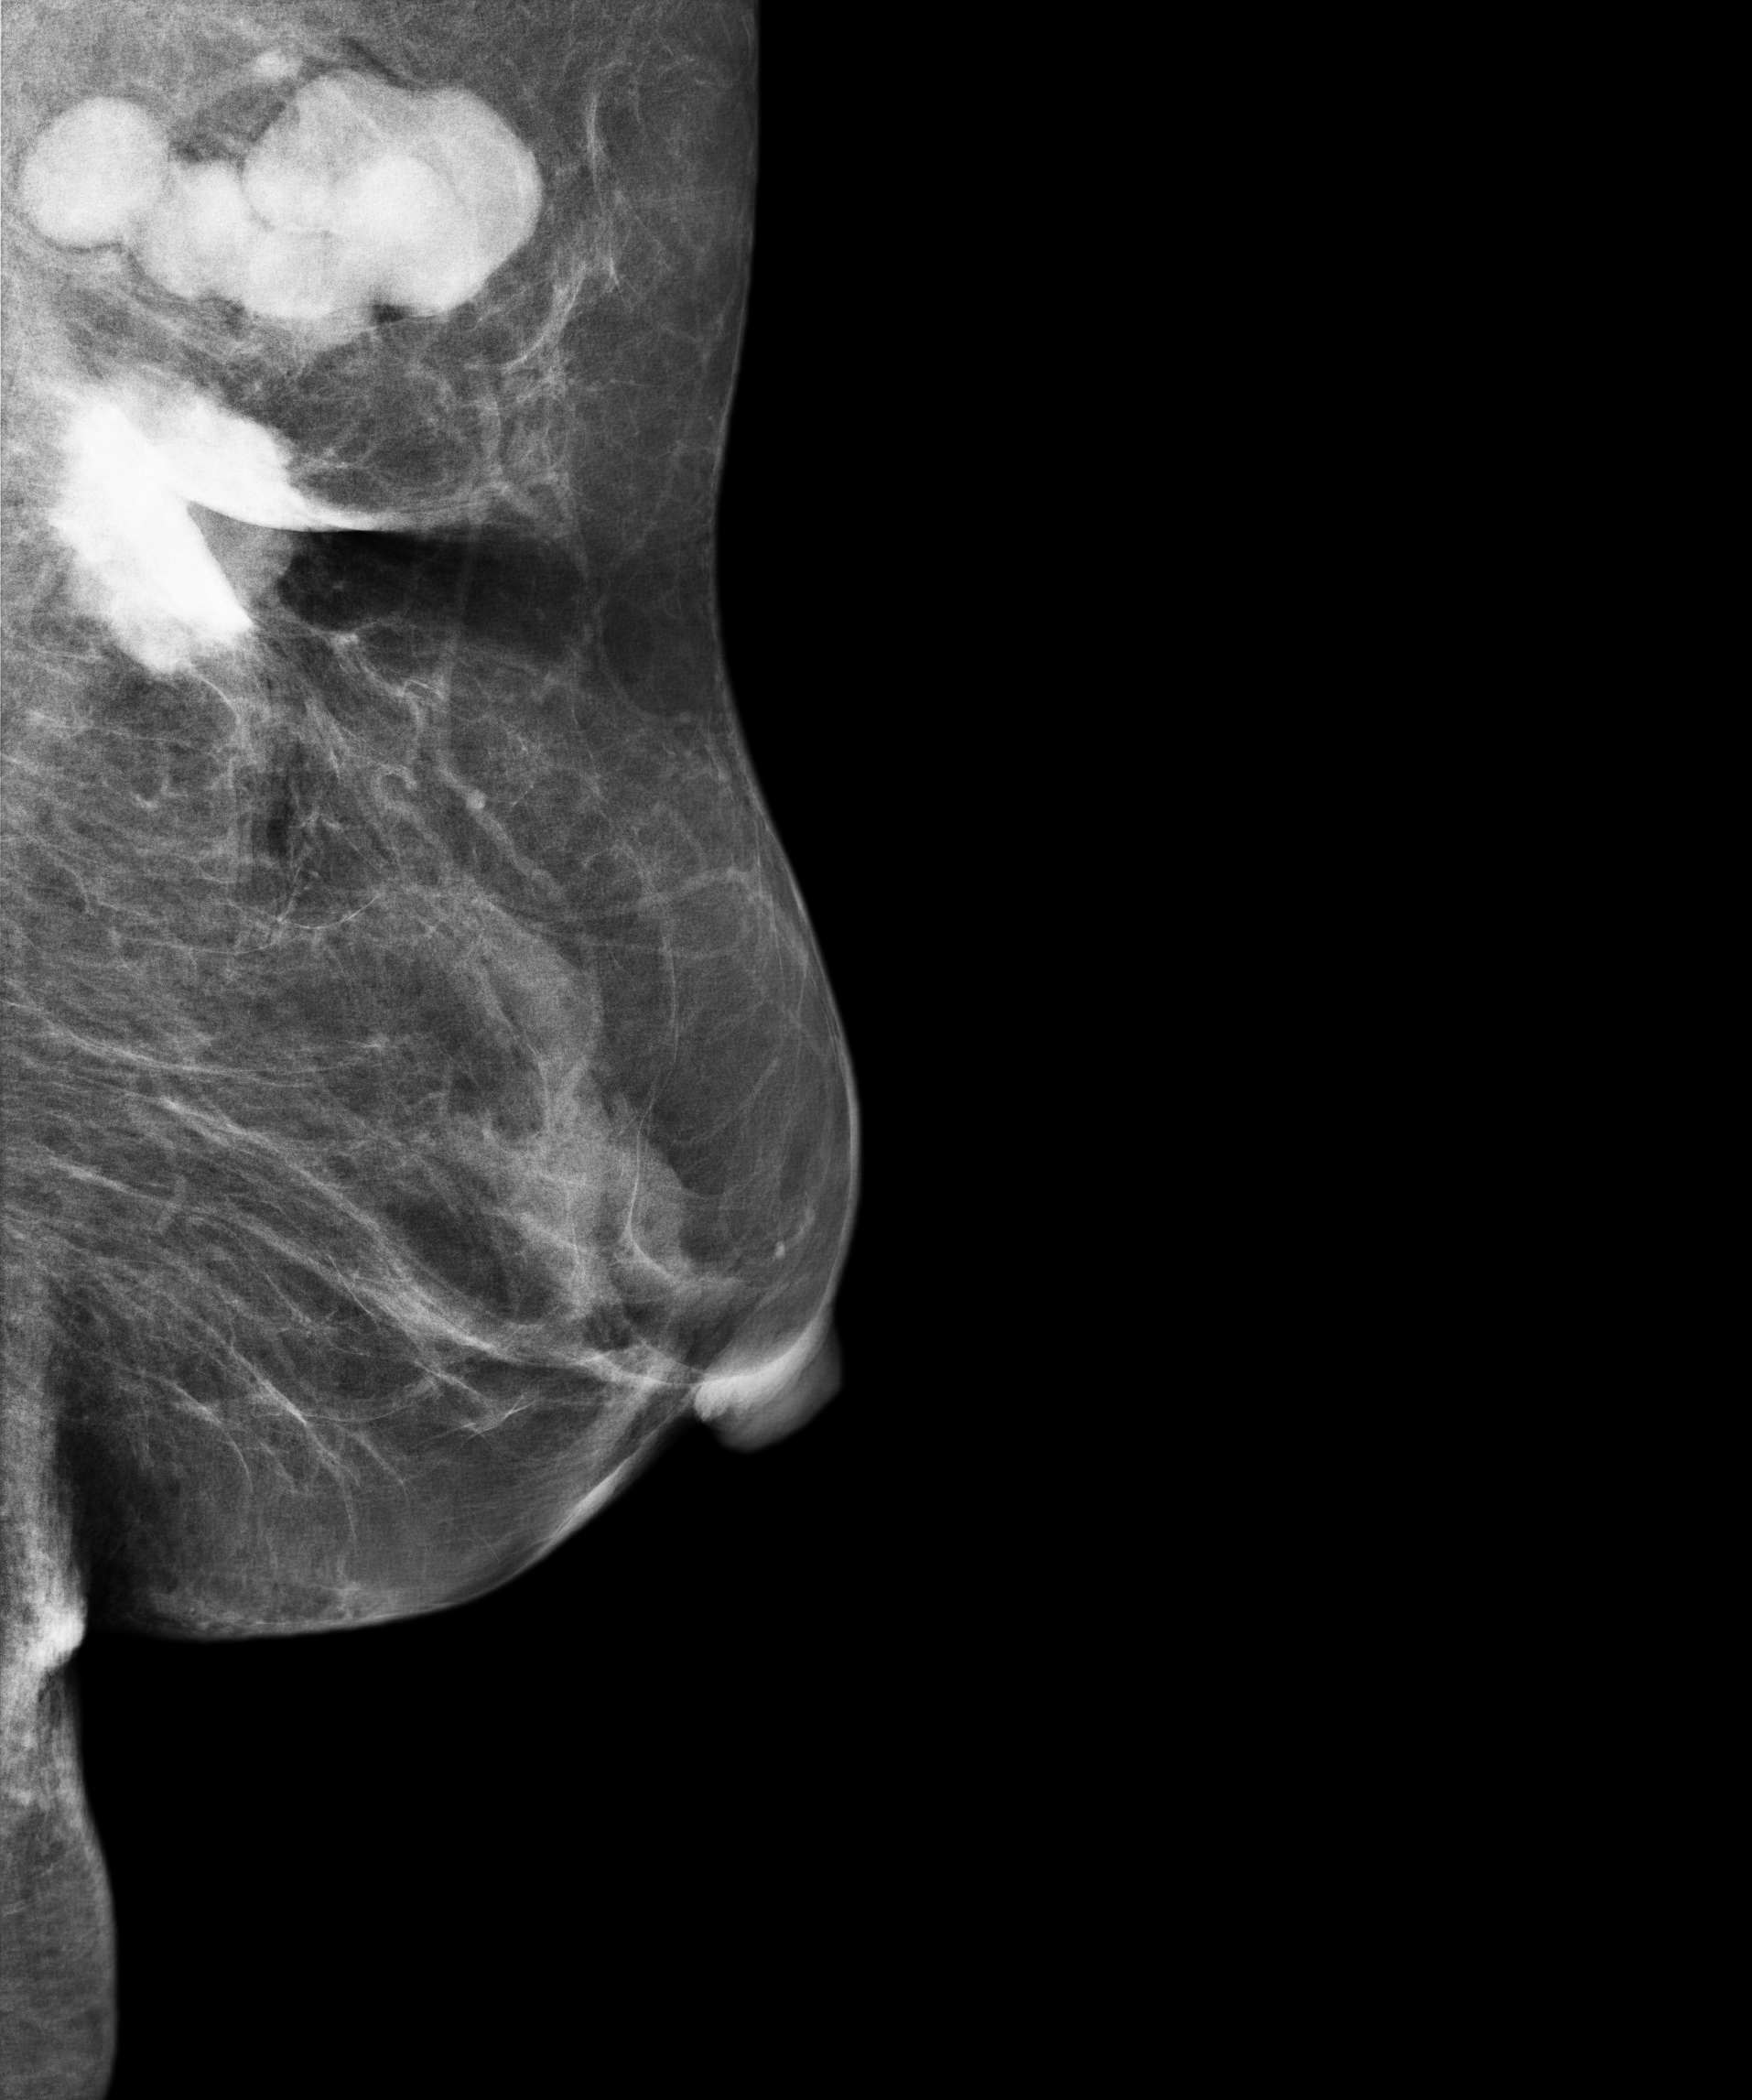
Left-breast mammogram, MLO. 83 y/o patient.
This breast has a mass, biopsy-confirmed malignant. Molecular subtype: luminal B.